Mammogram — right CC. Patient age 67.
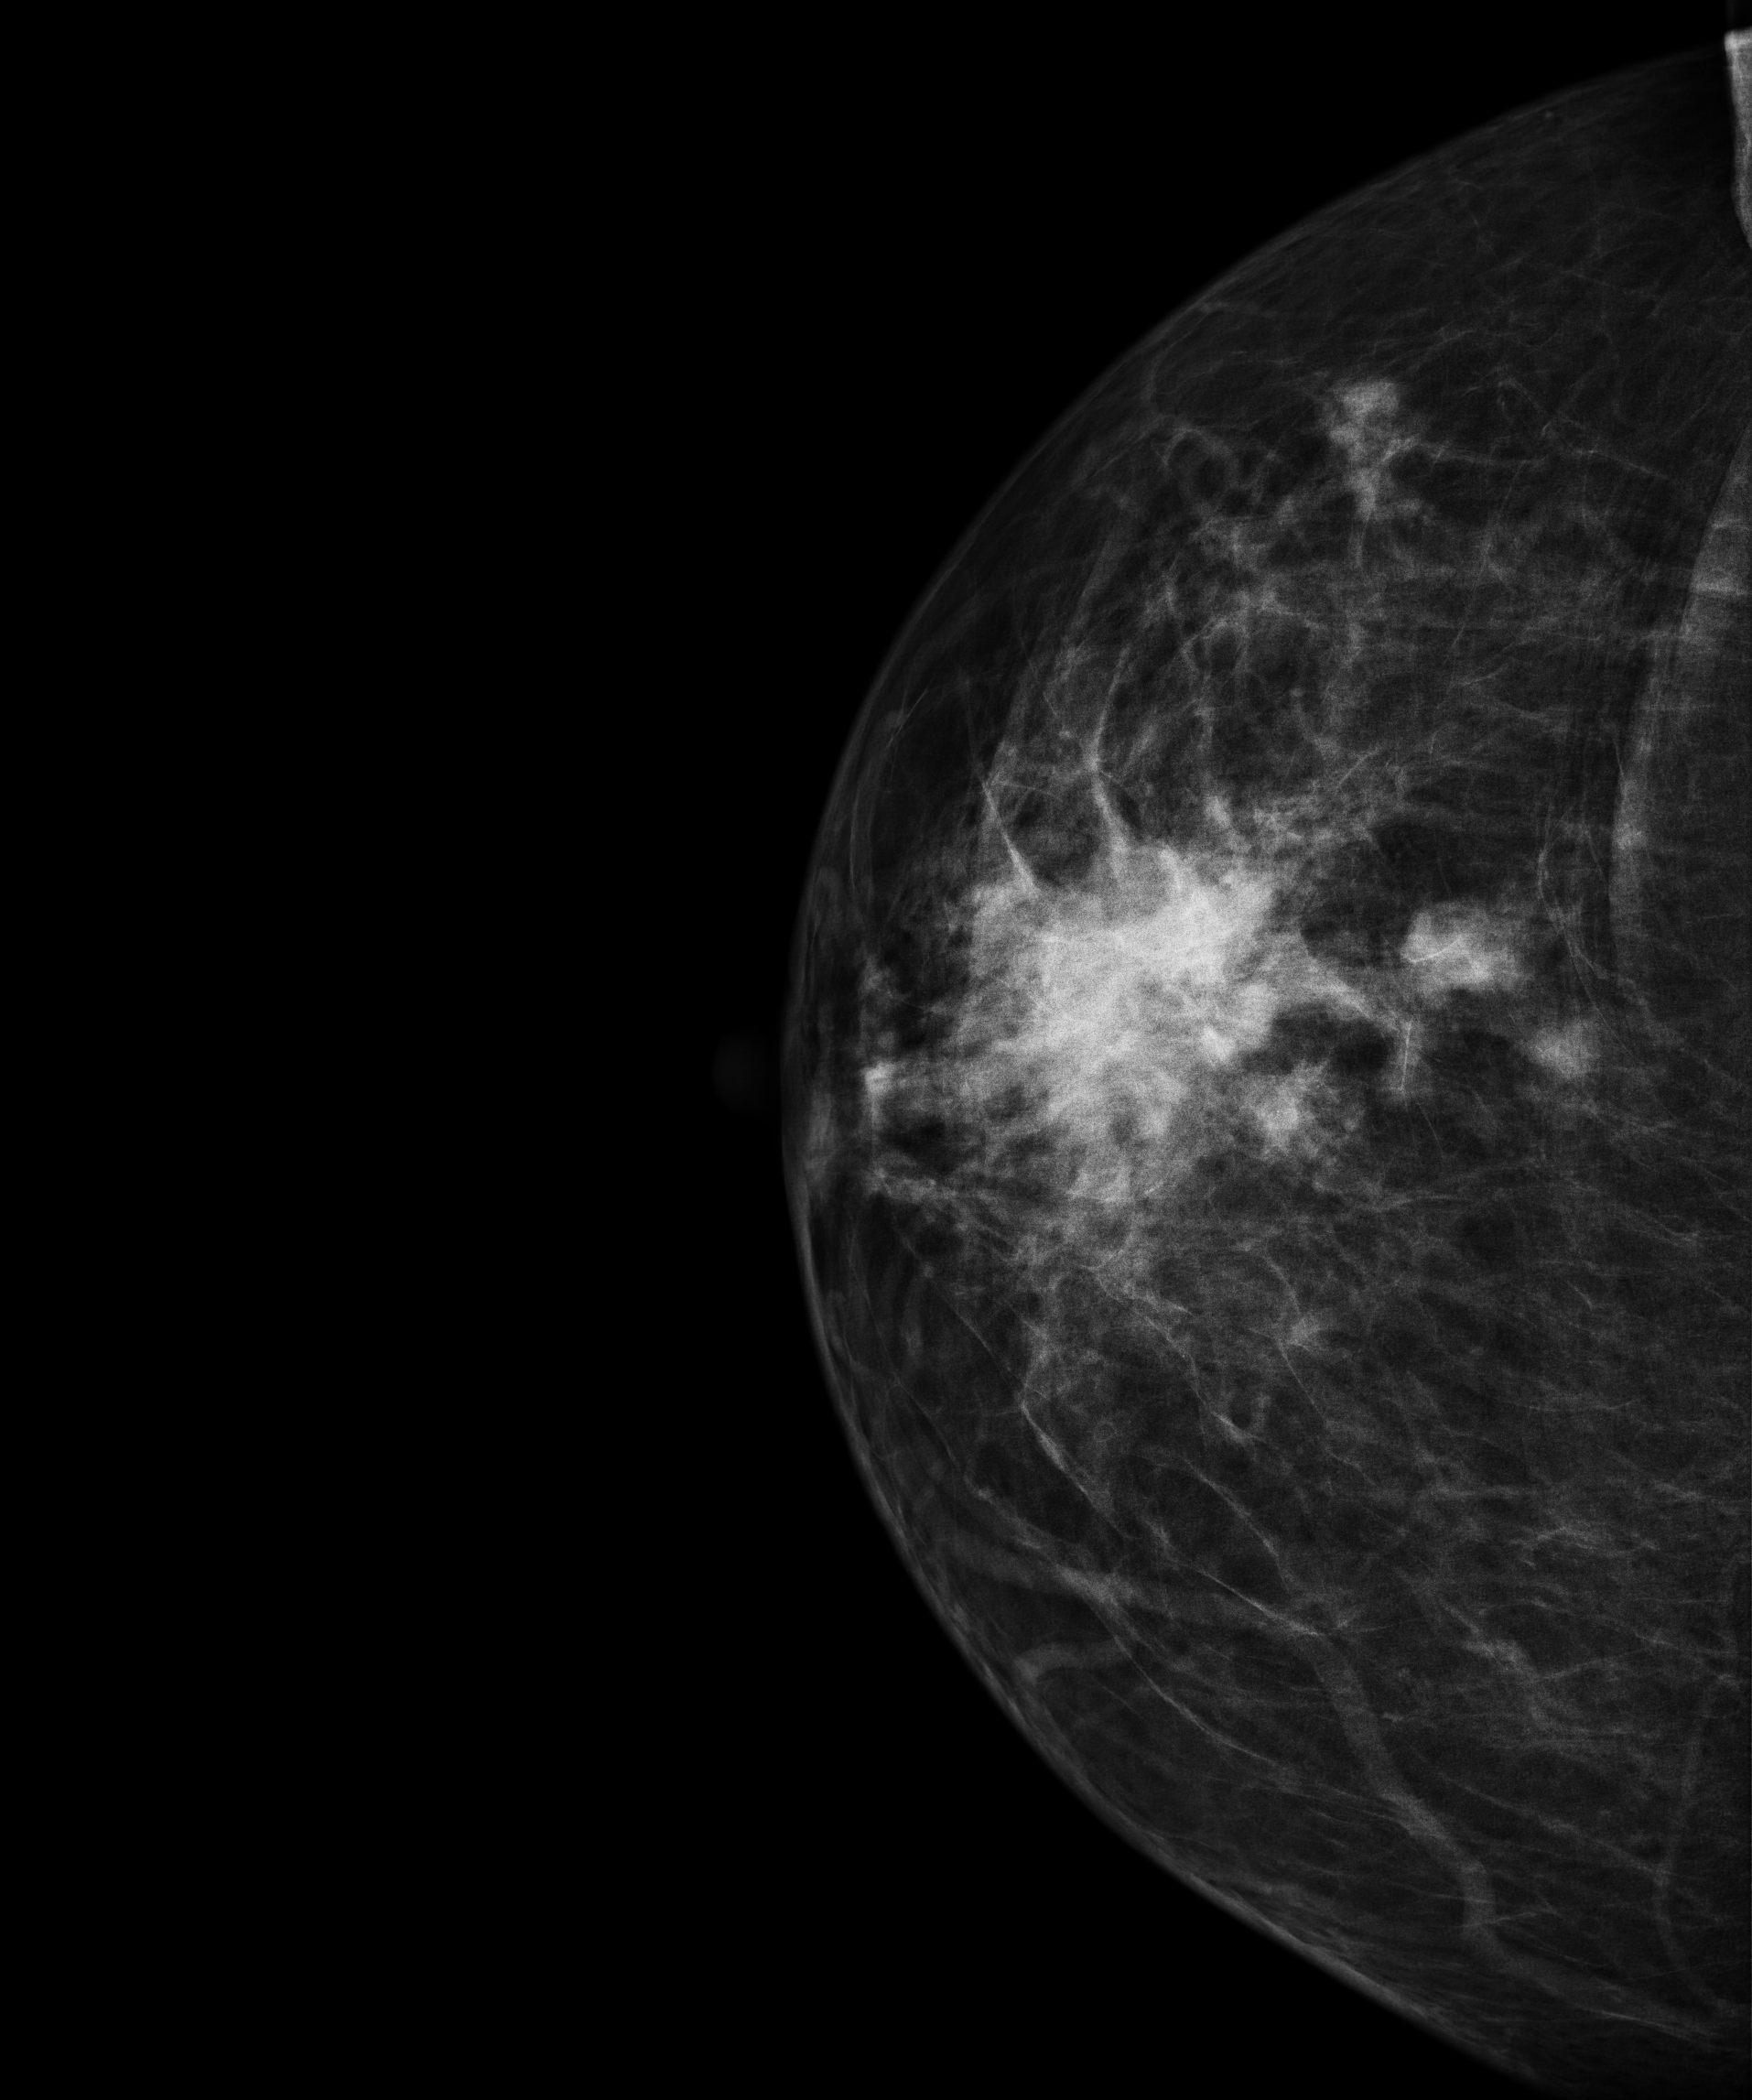
This breast has a mass, biopsy-proven malignant. Molecular subtype: luminal A.